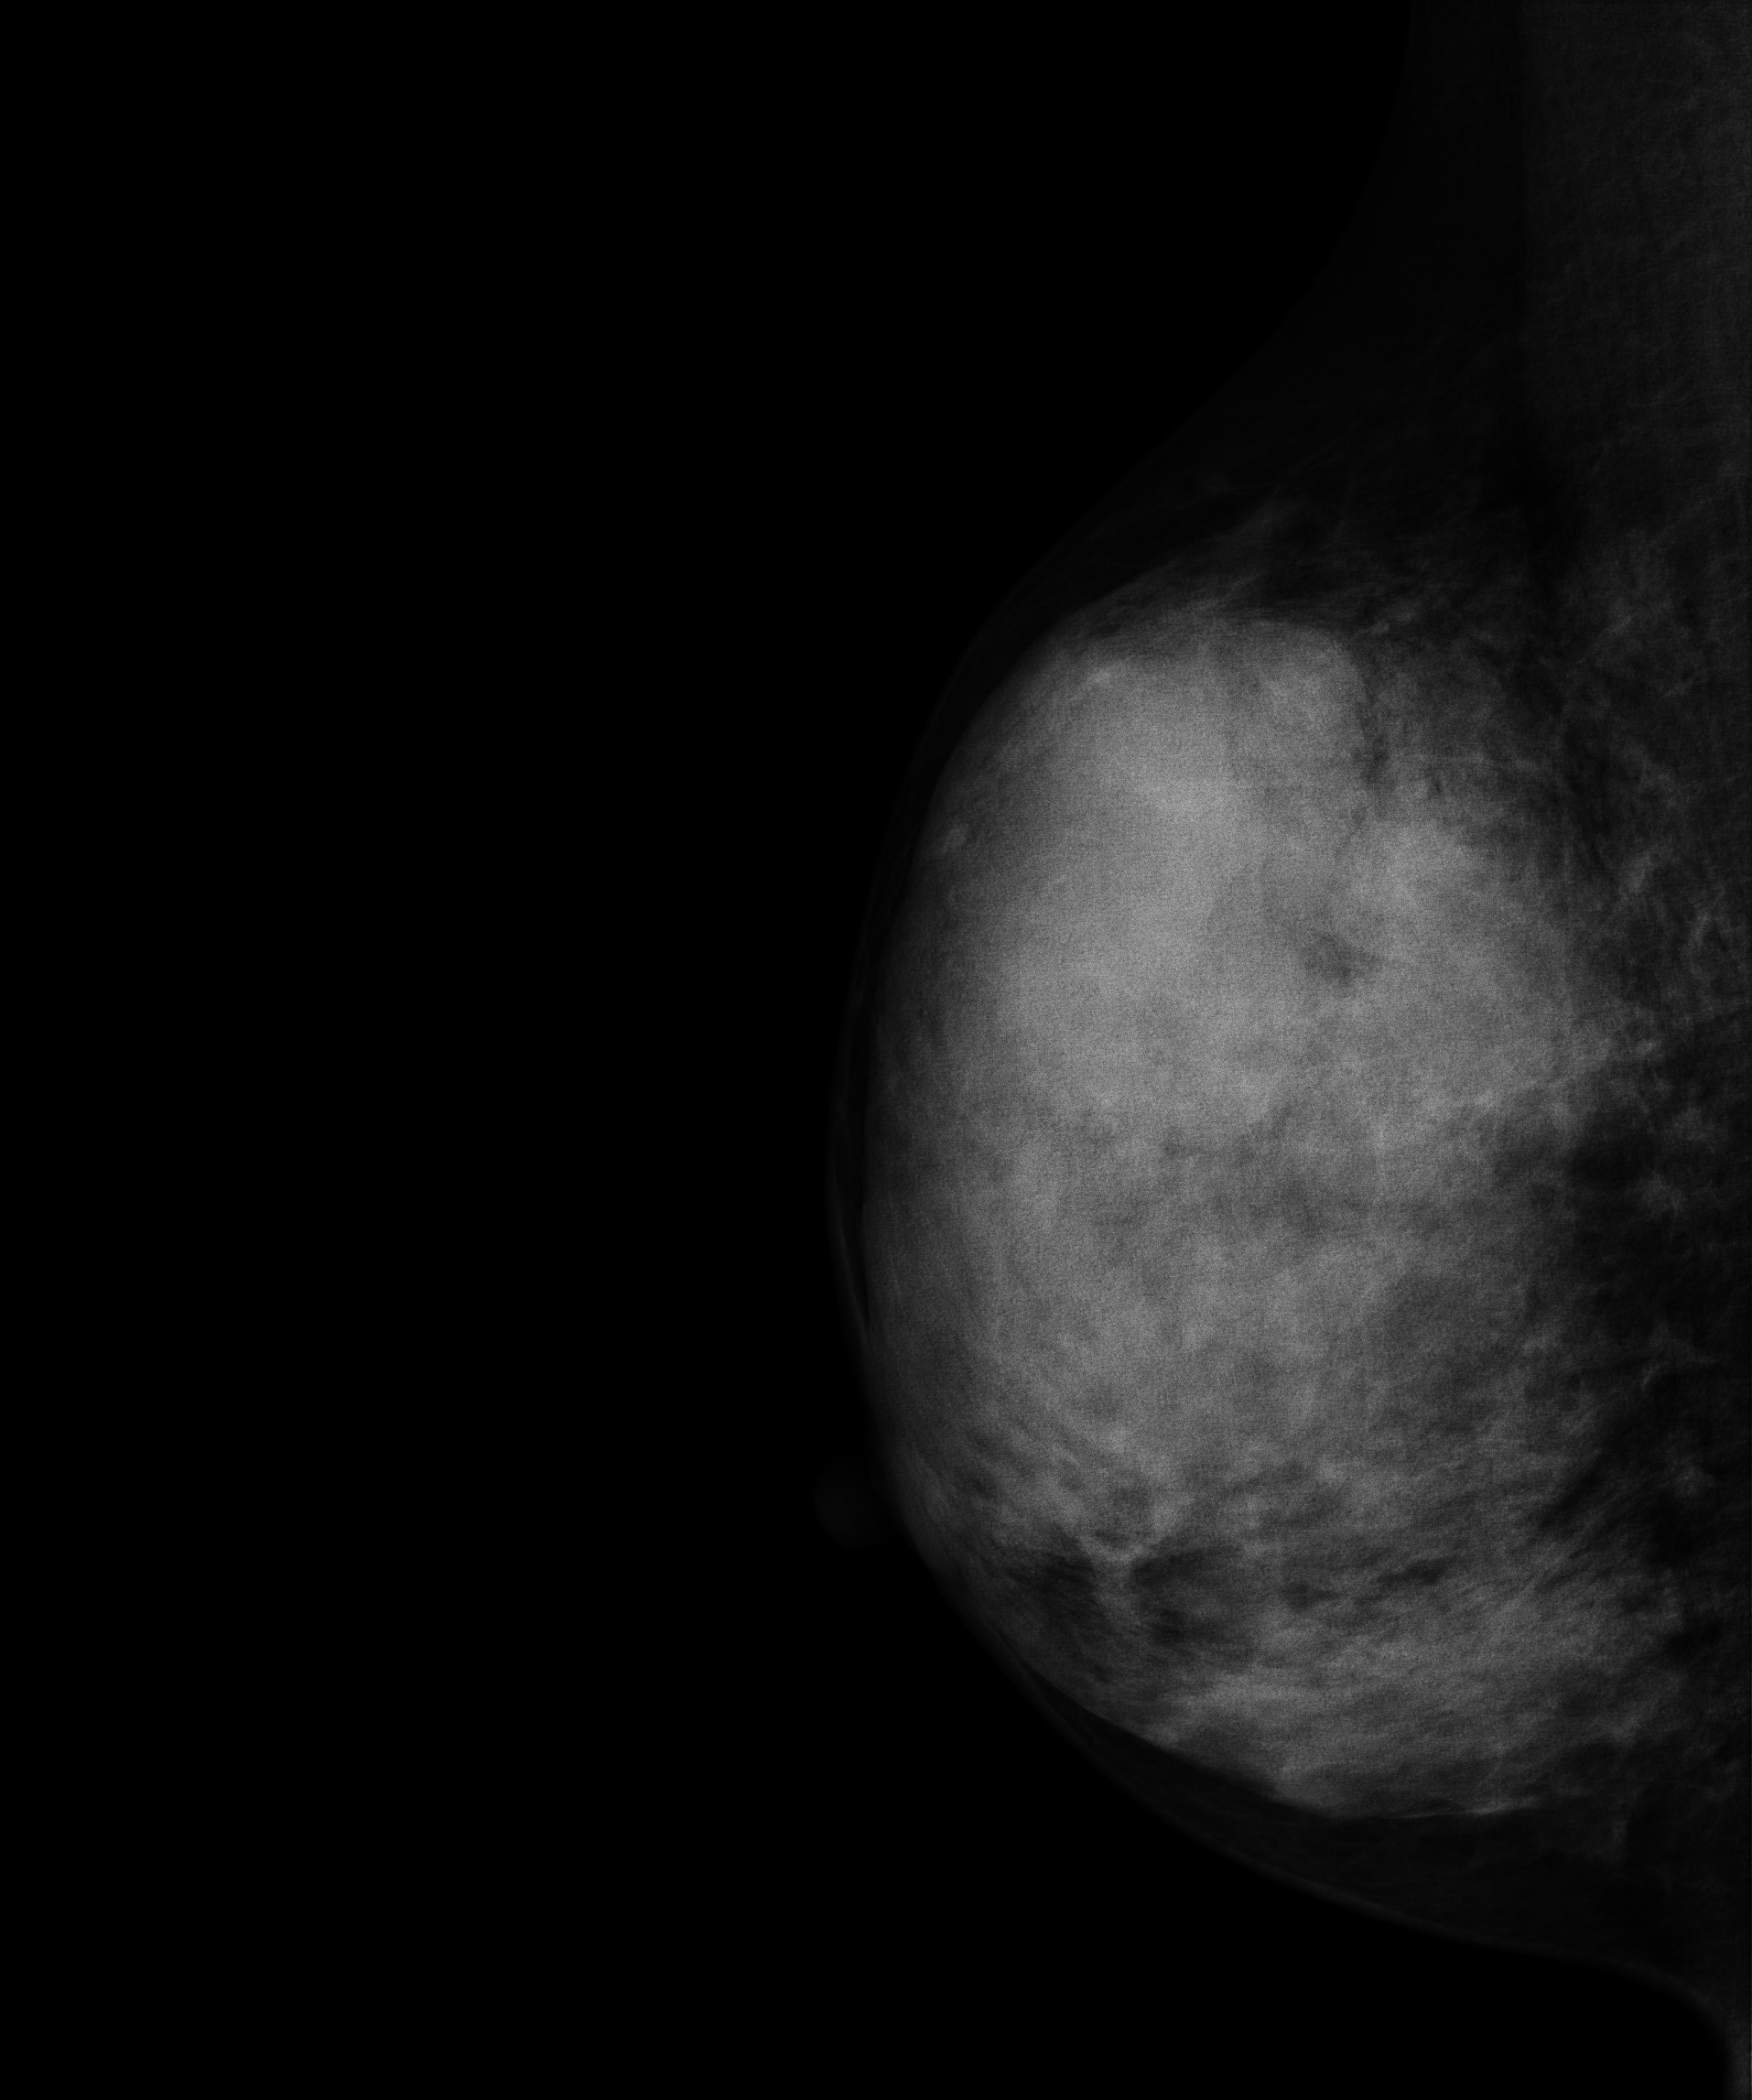
Mammogram — right medio-lateral oblique. Patient age 38.
This breast has a mass, biopsy-confirmed malignant.